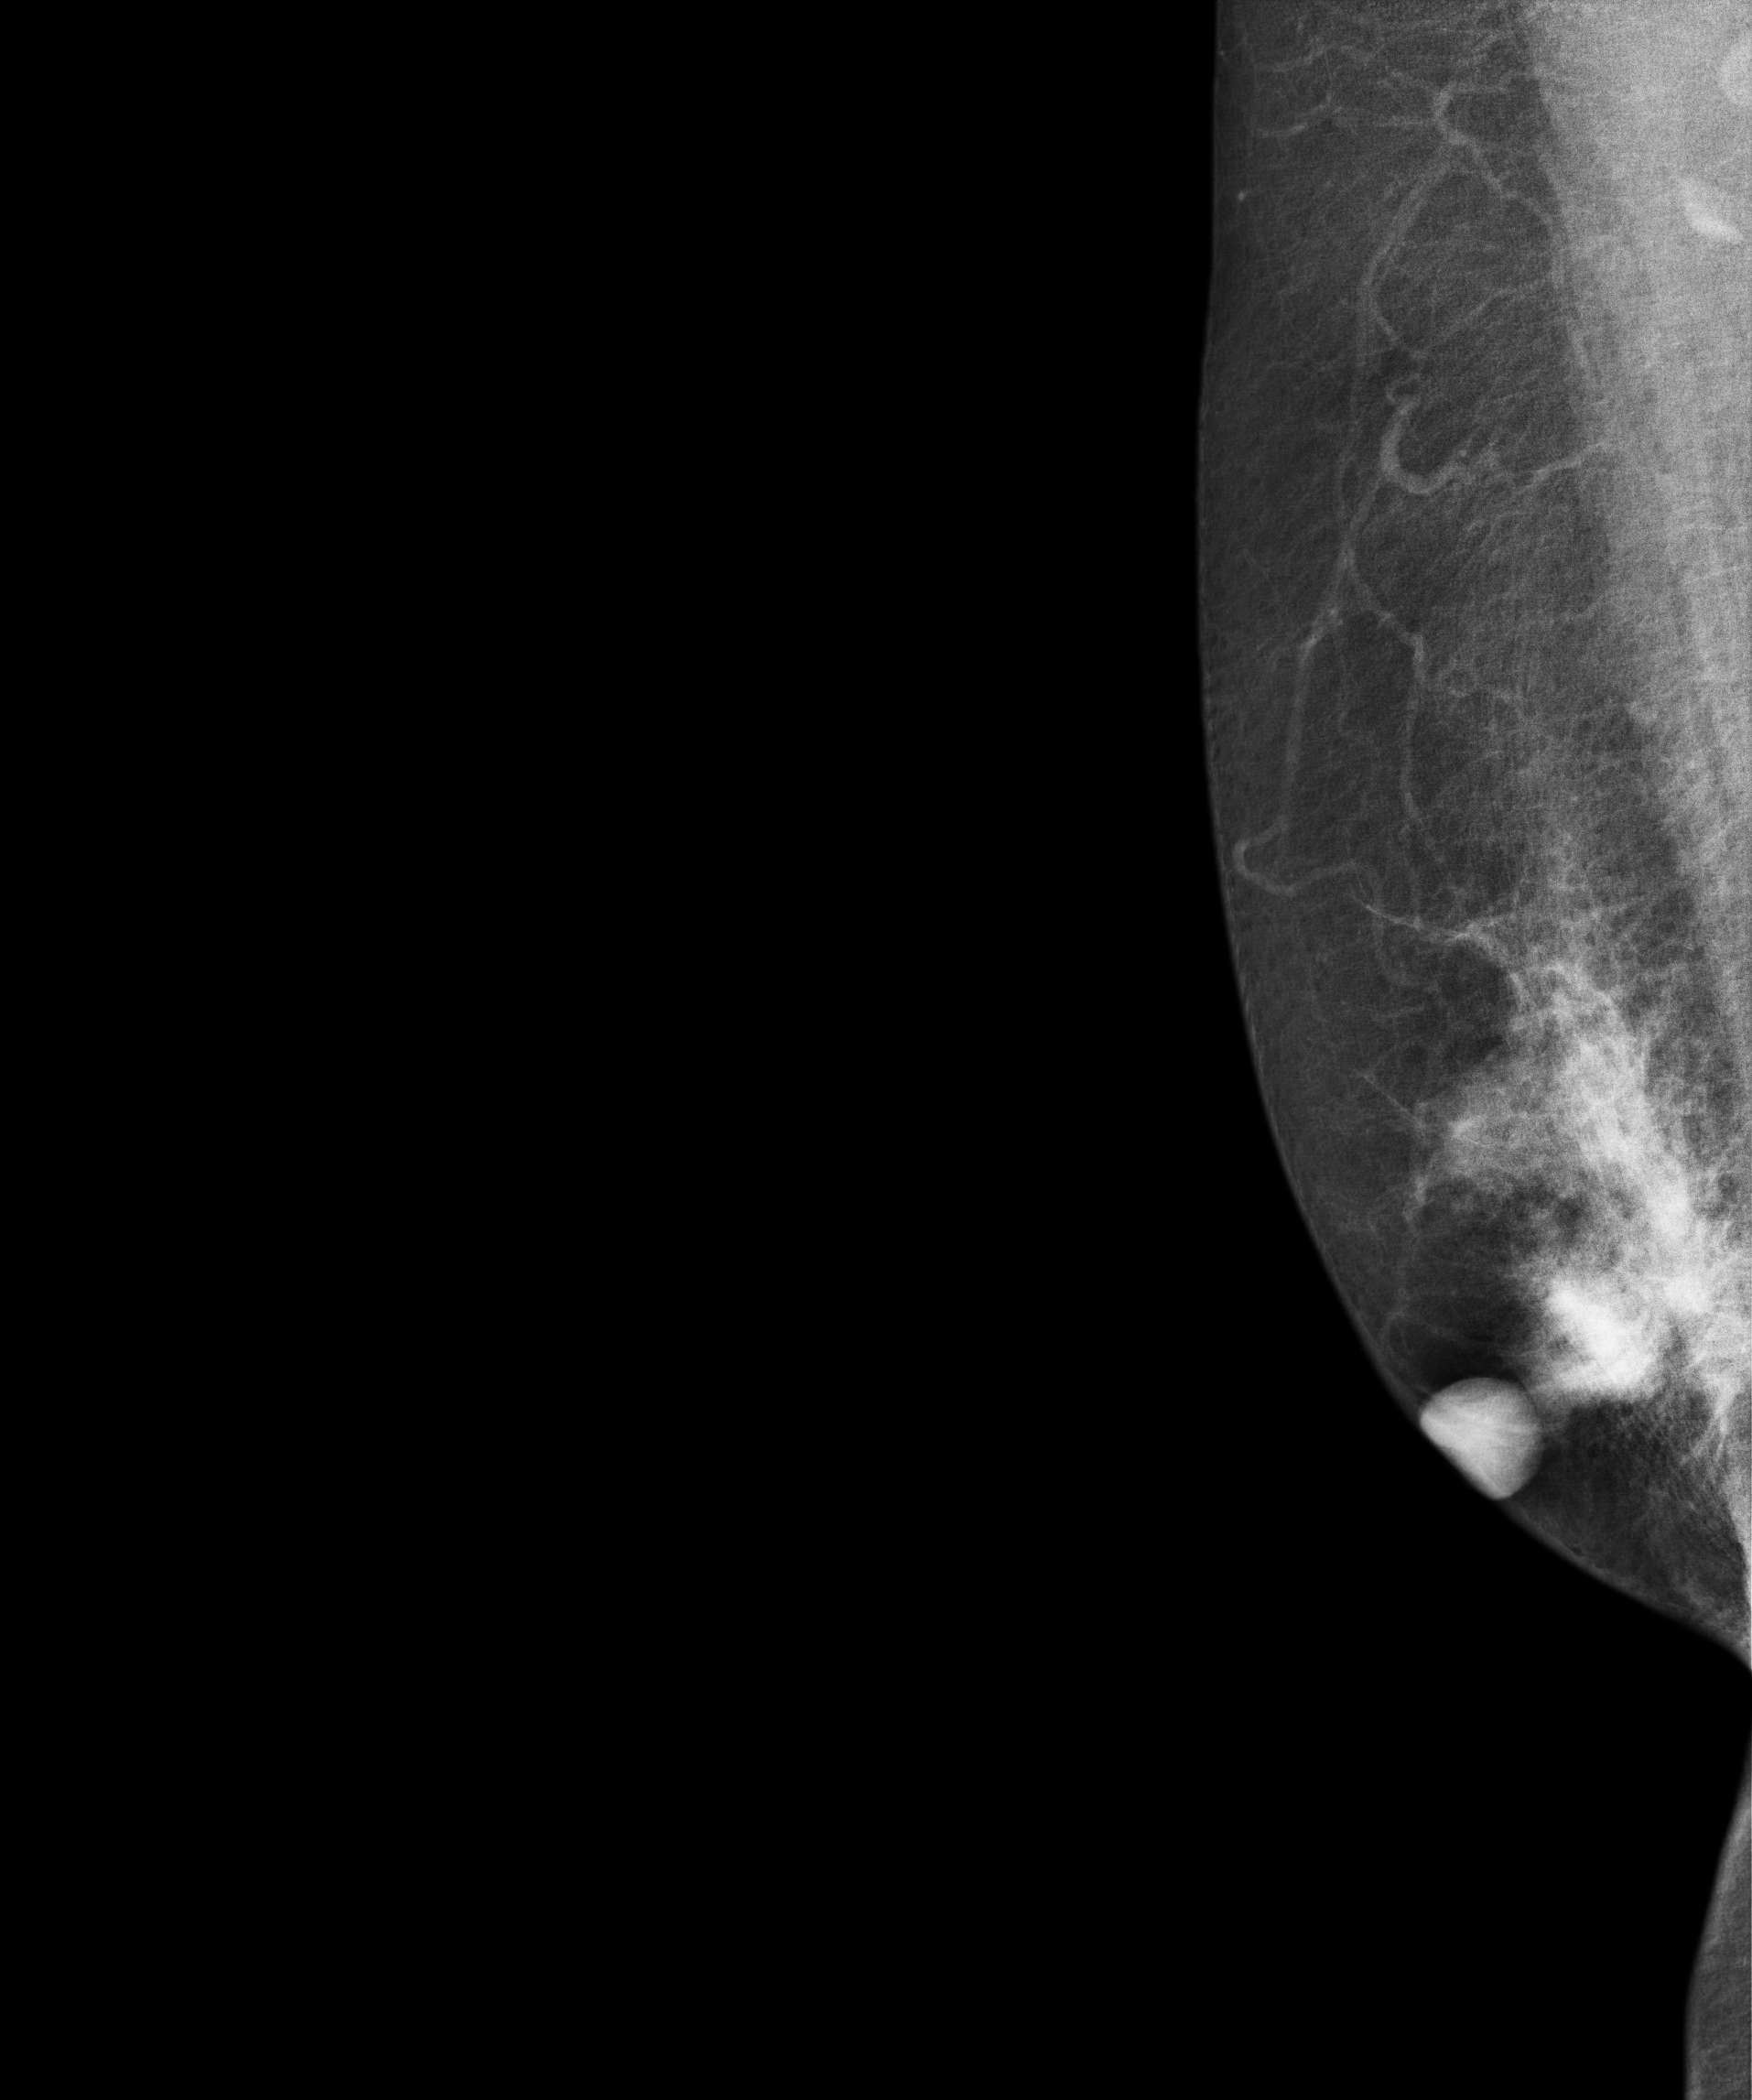
Digital mammography. Right breast, MLO projection. 59-year-old patient.
This breast has a mass, biopsy-confirmed malignant. Molecular subtype: luminal B.